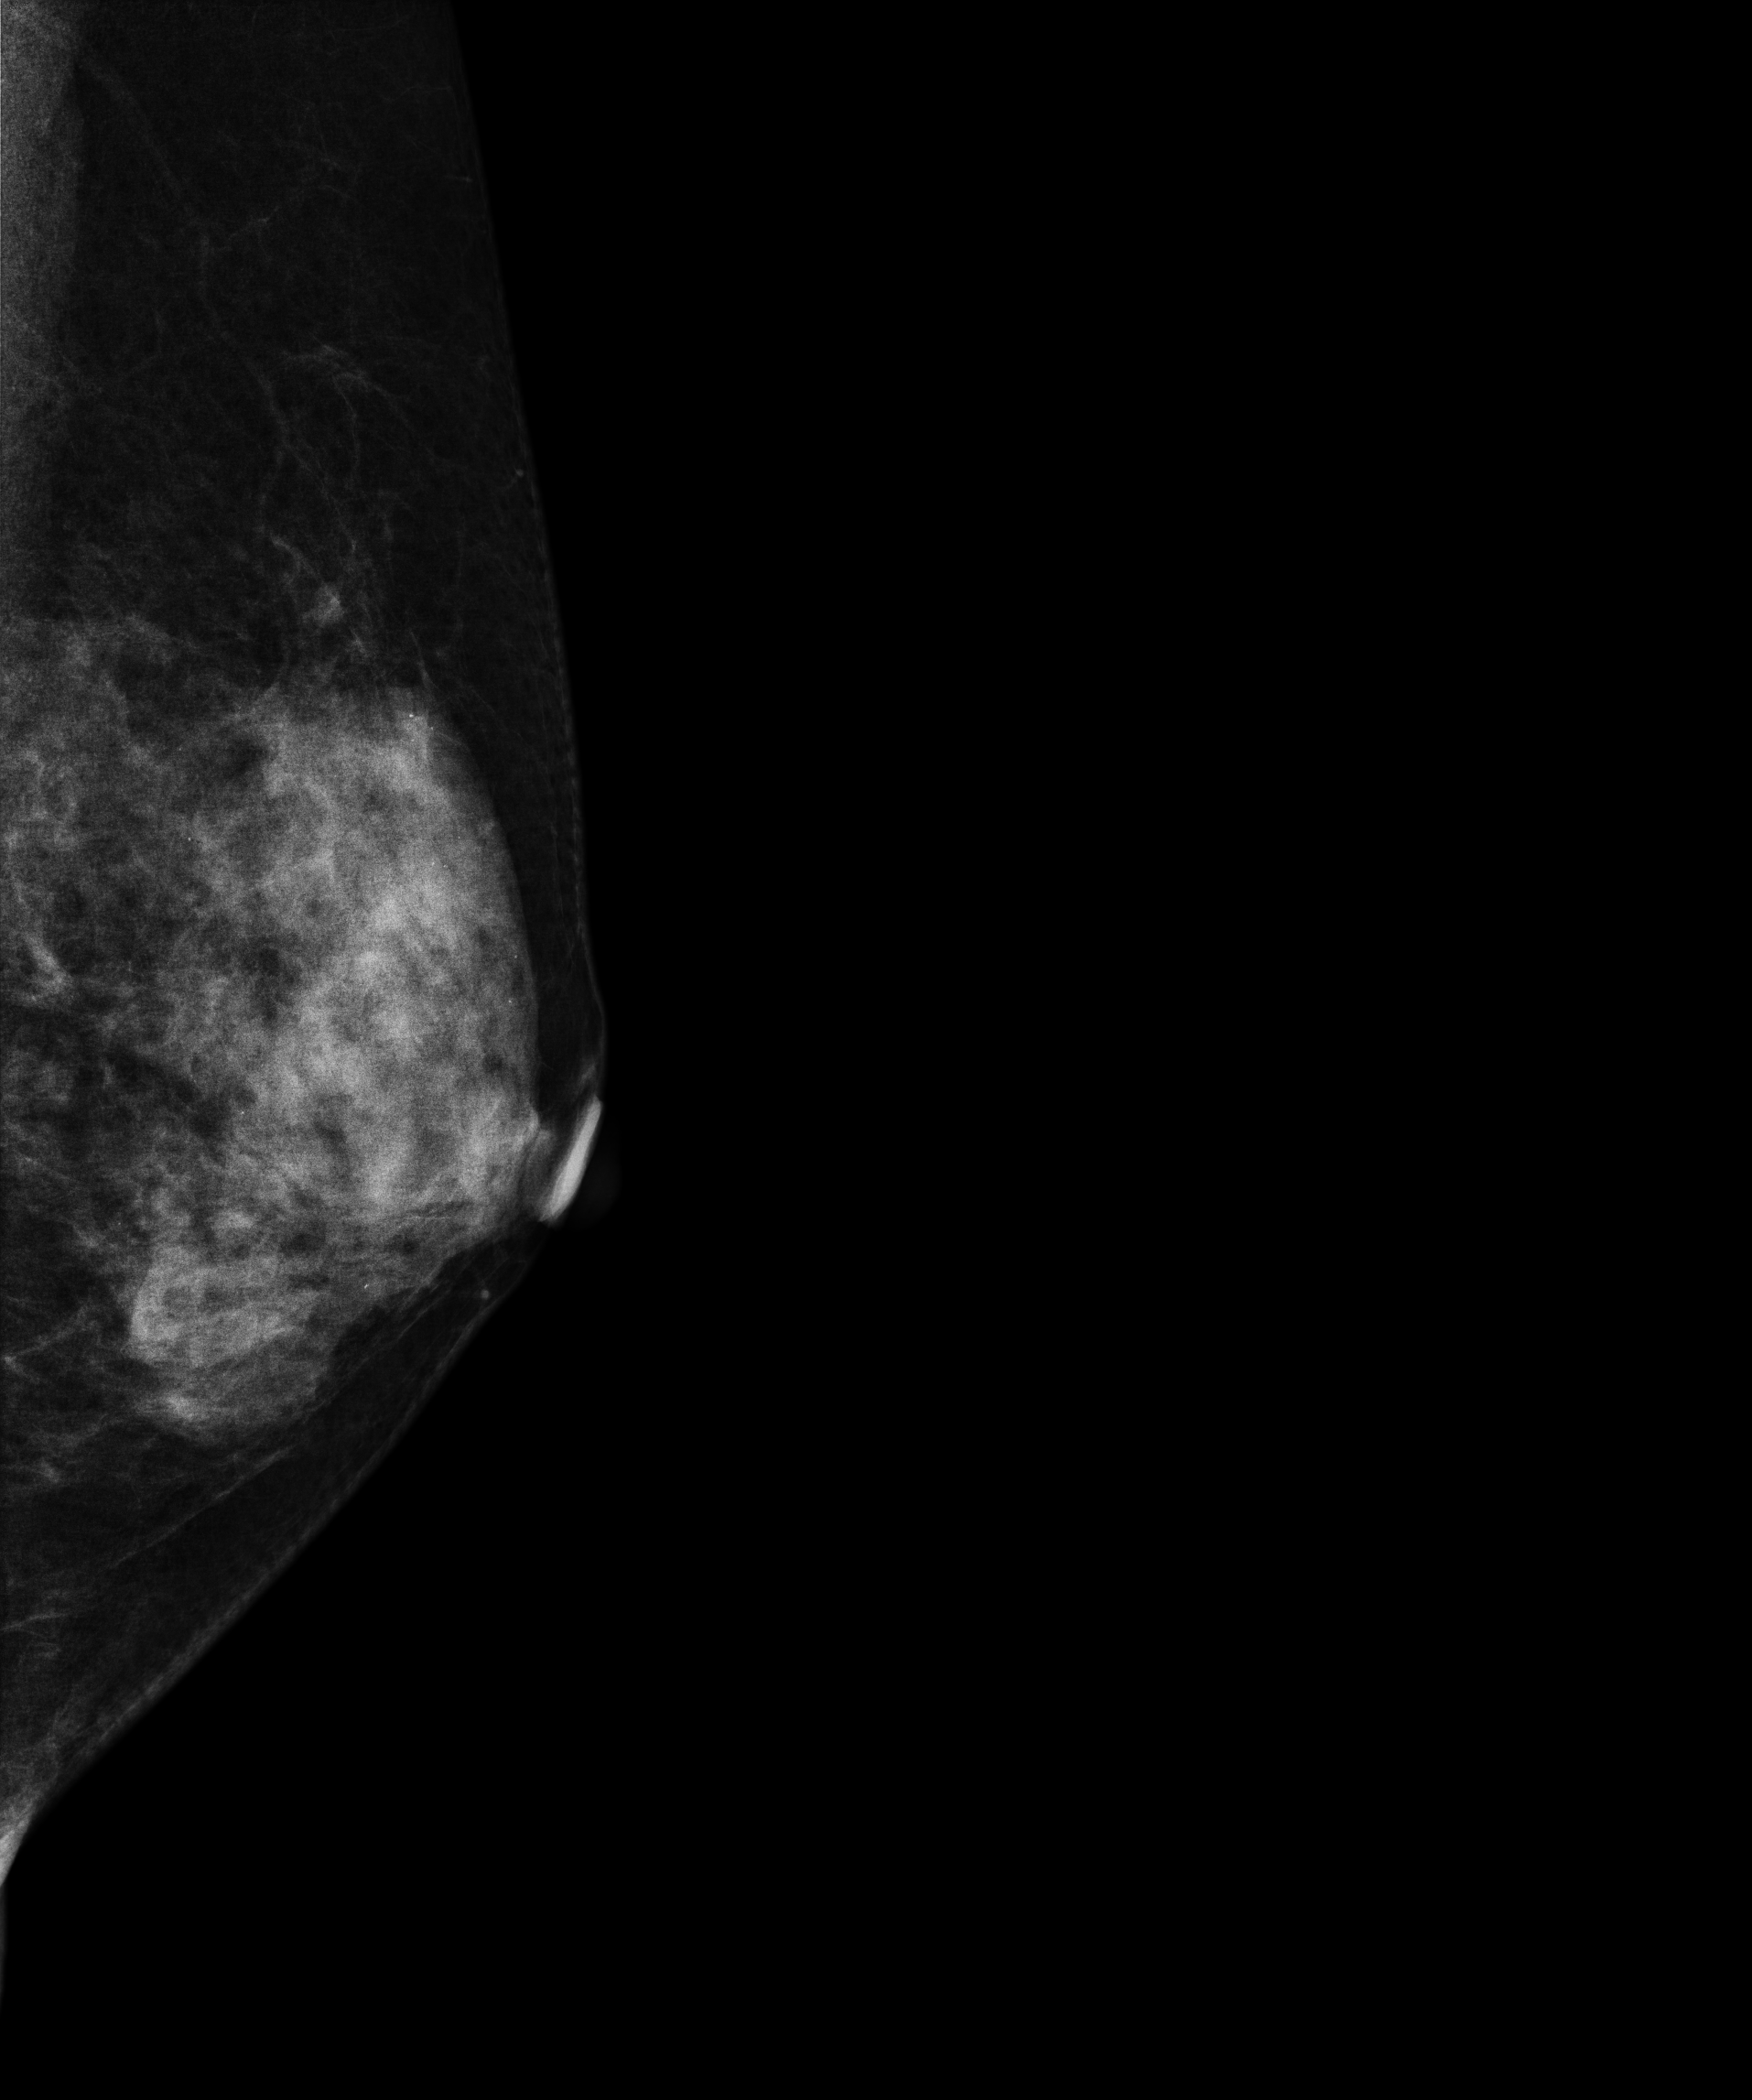
Left-breast mammogram, medio-lateral oblique. 49-year-old patient.
Contralateral breast — no documented abnormality on this side.